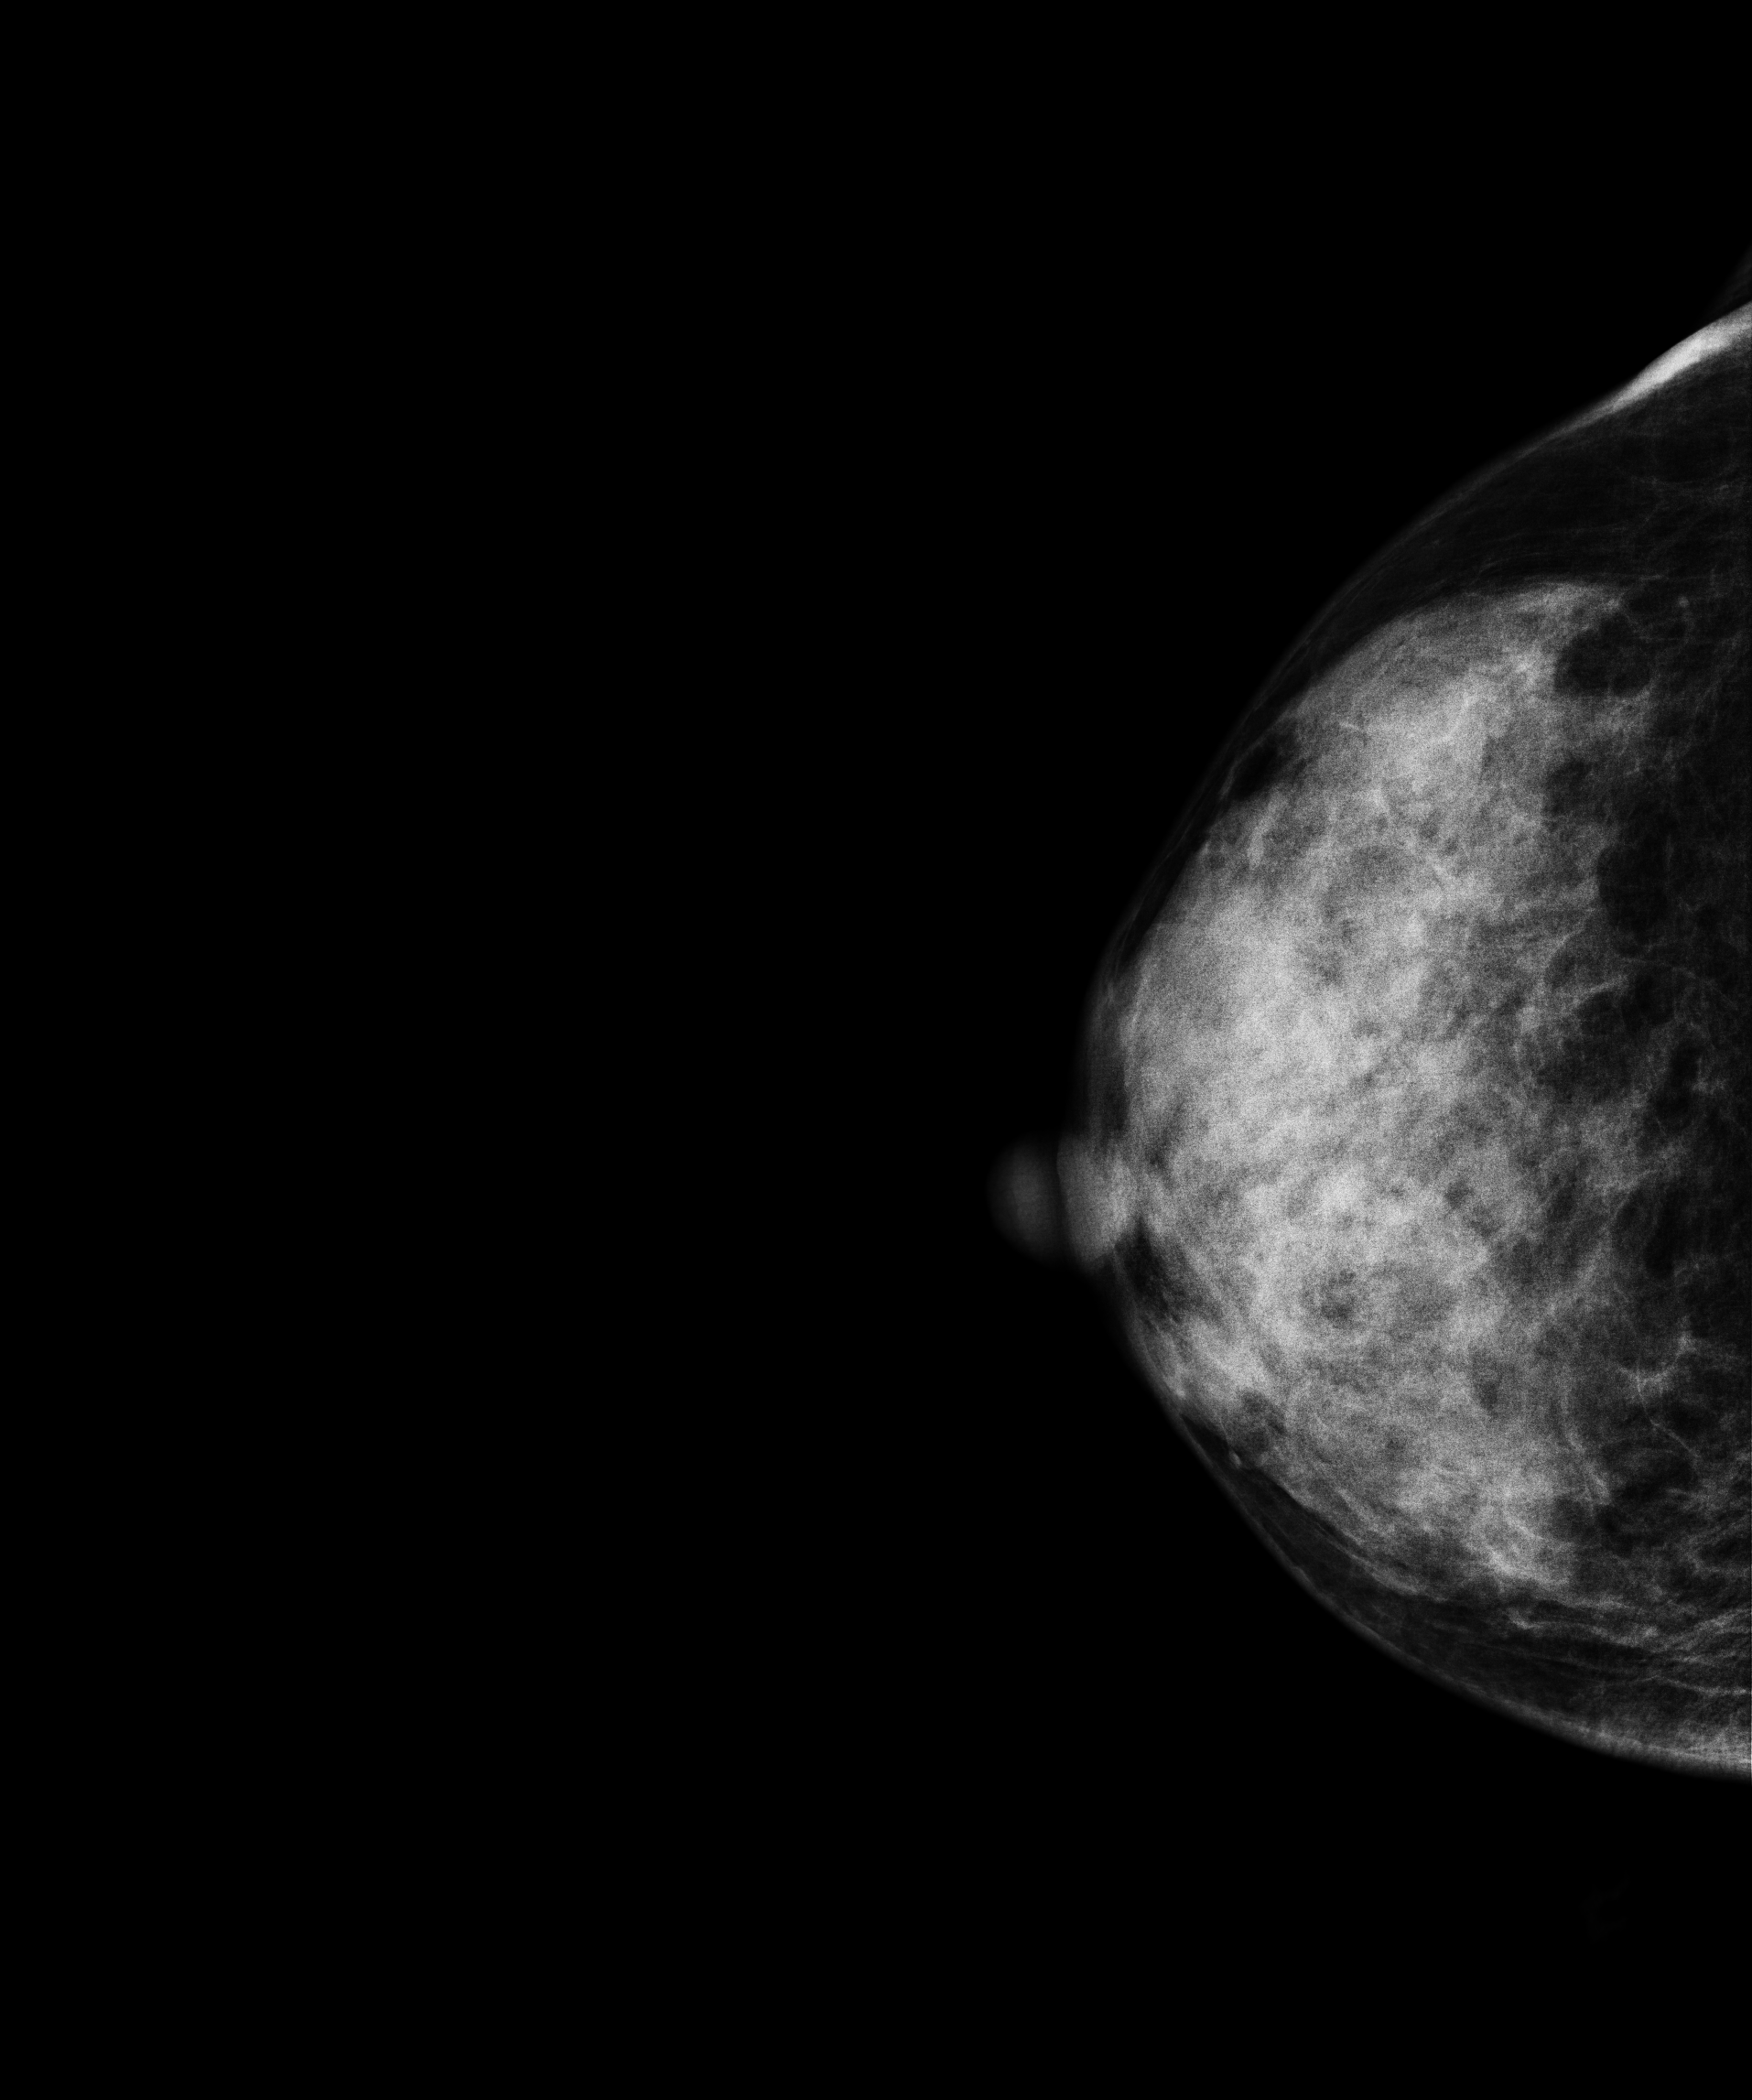
Mammogram — right cranio-caudal. 47 y/o patient.
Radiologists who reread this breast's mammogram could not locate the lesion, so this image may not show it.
This breast has a mass, pathology-confirmed benign.